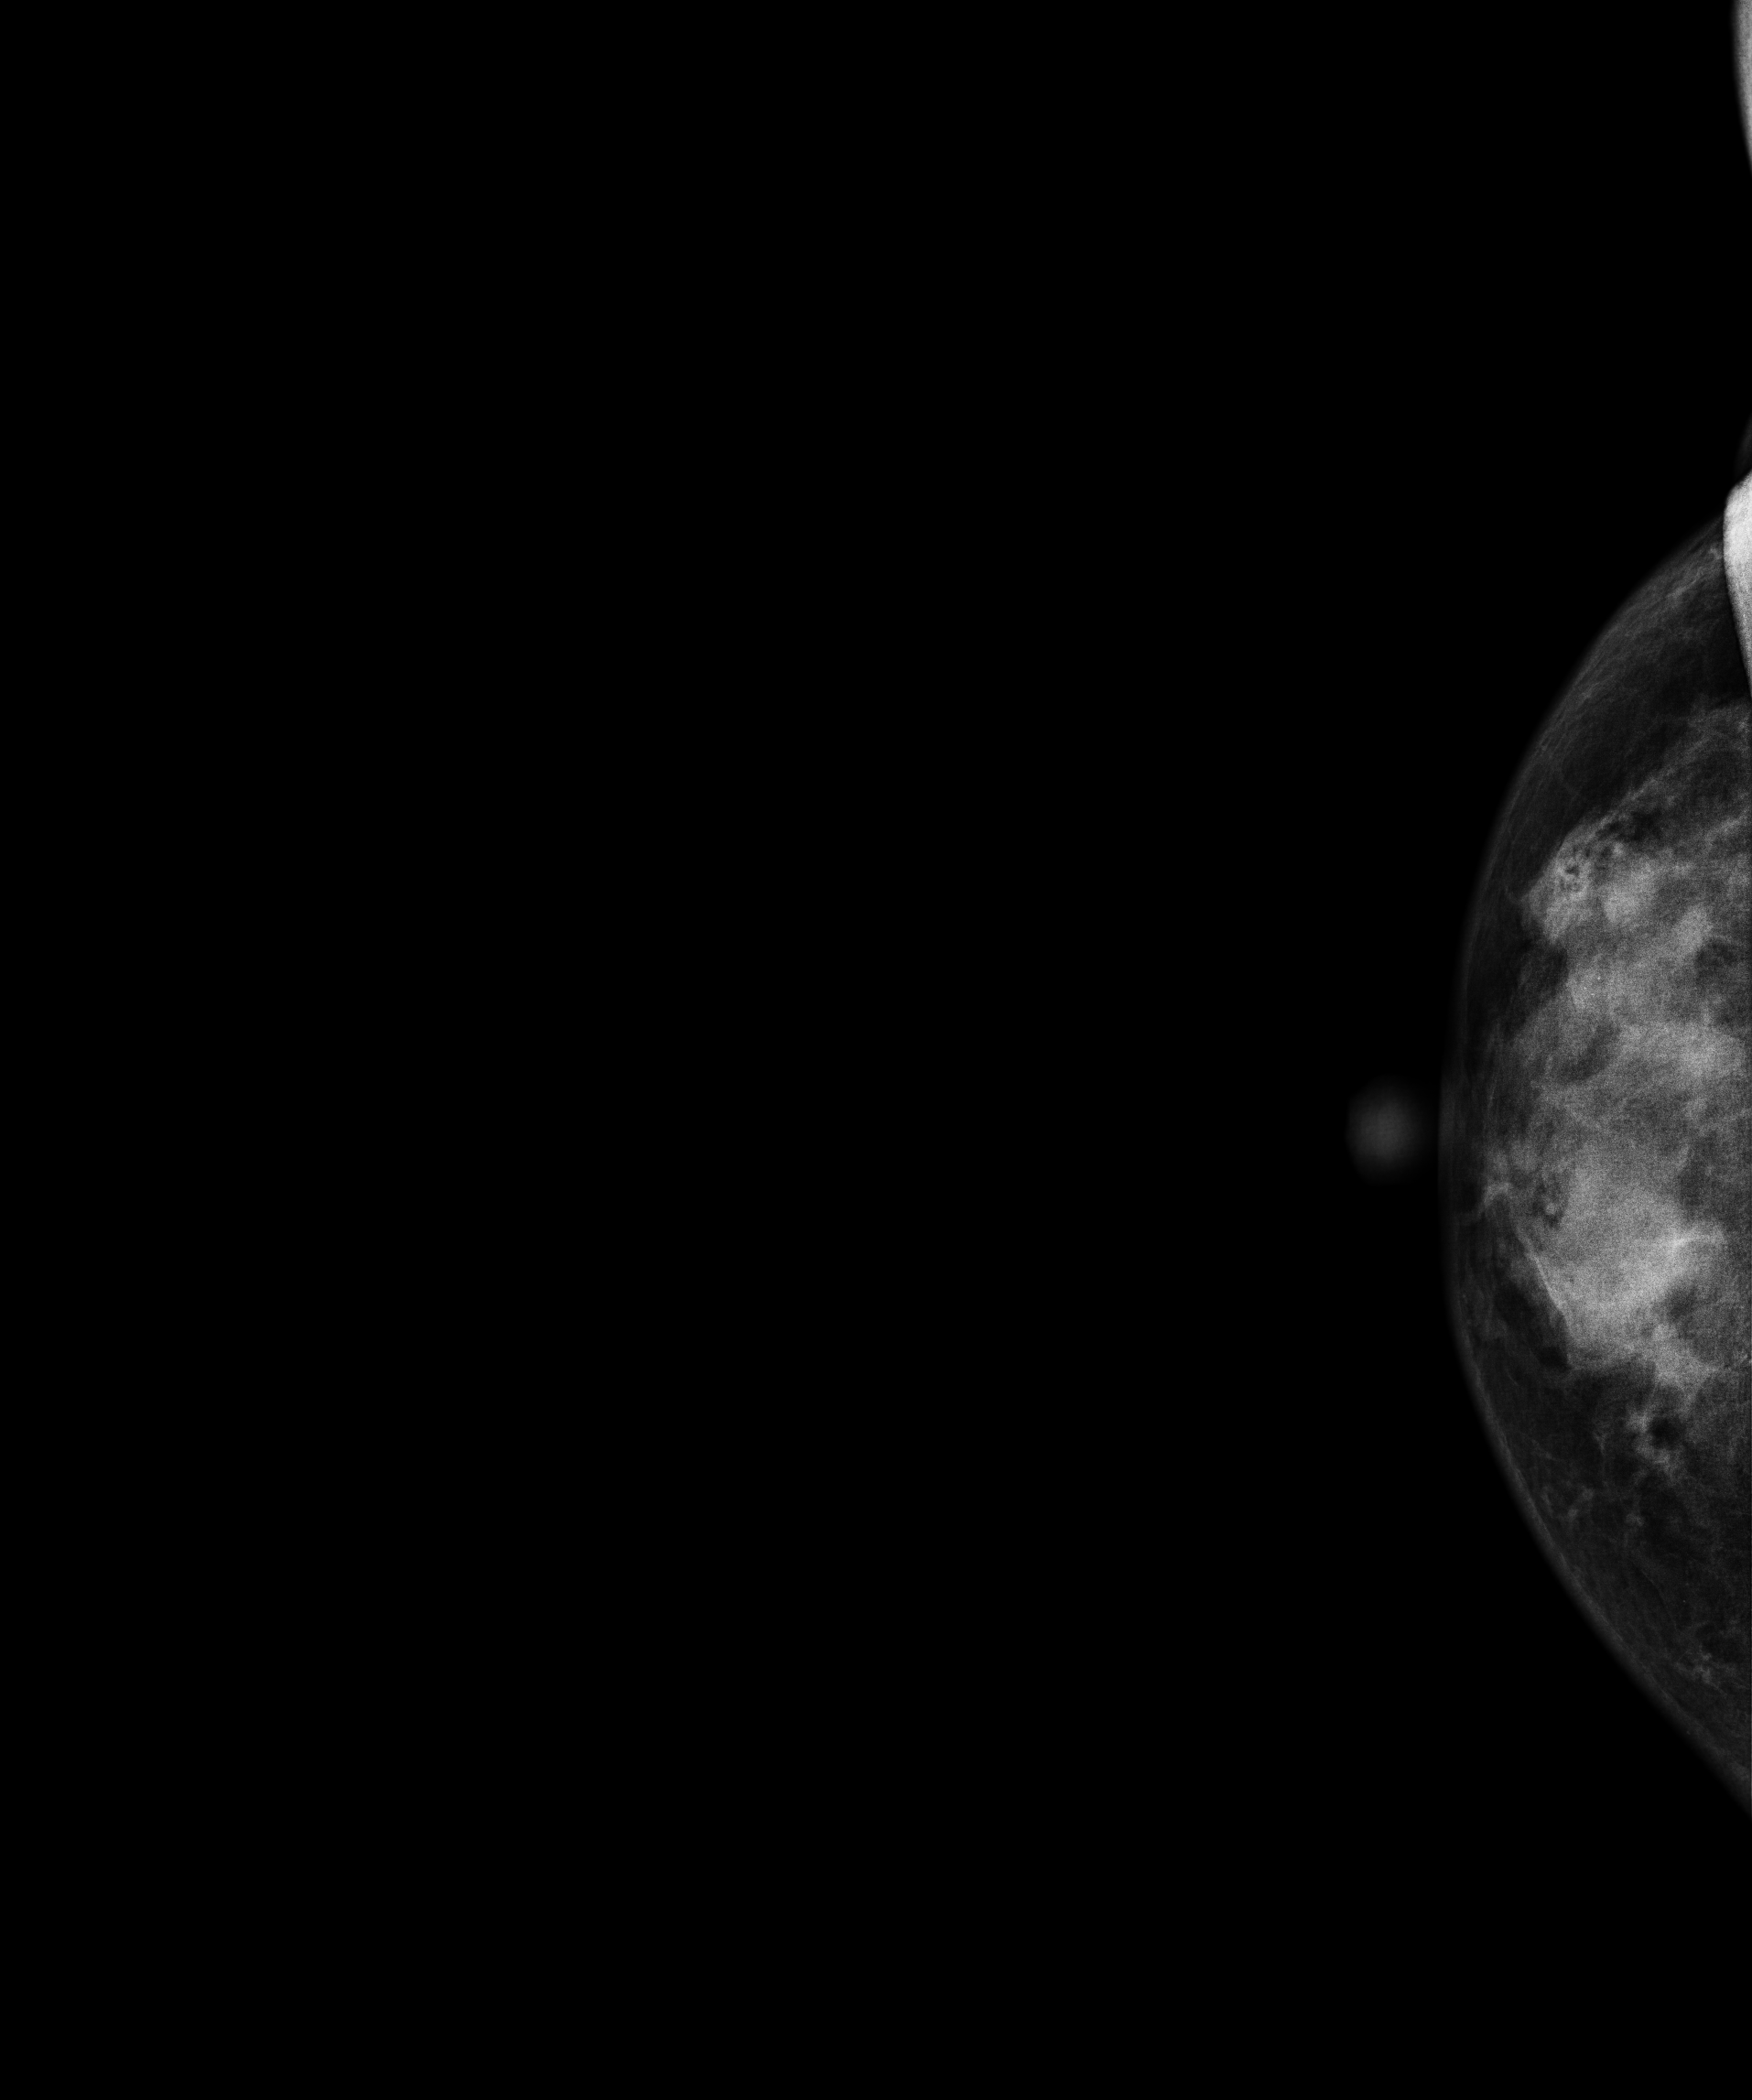
Mammogram — right cranio-caudal. 43 y/o patient.
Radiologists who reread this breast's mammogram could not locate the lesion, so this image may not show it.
This breast has a mass, biopsy-proven benign.